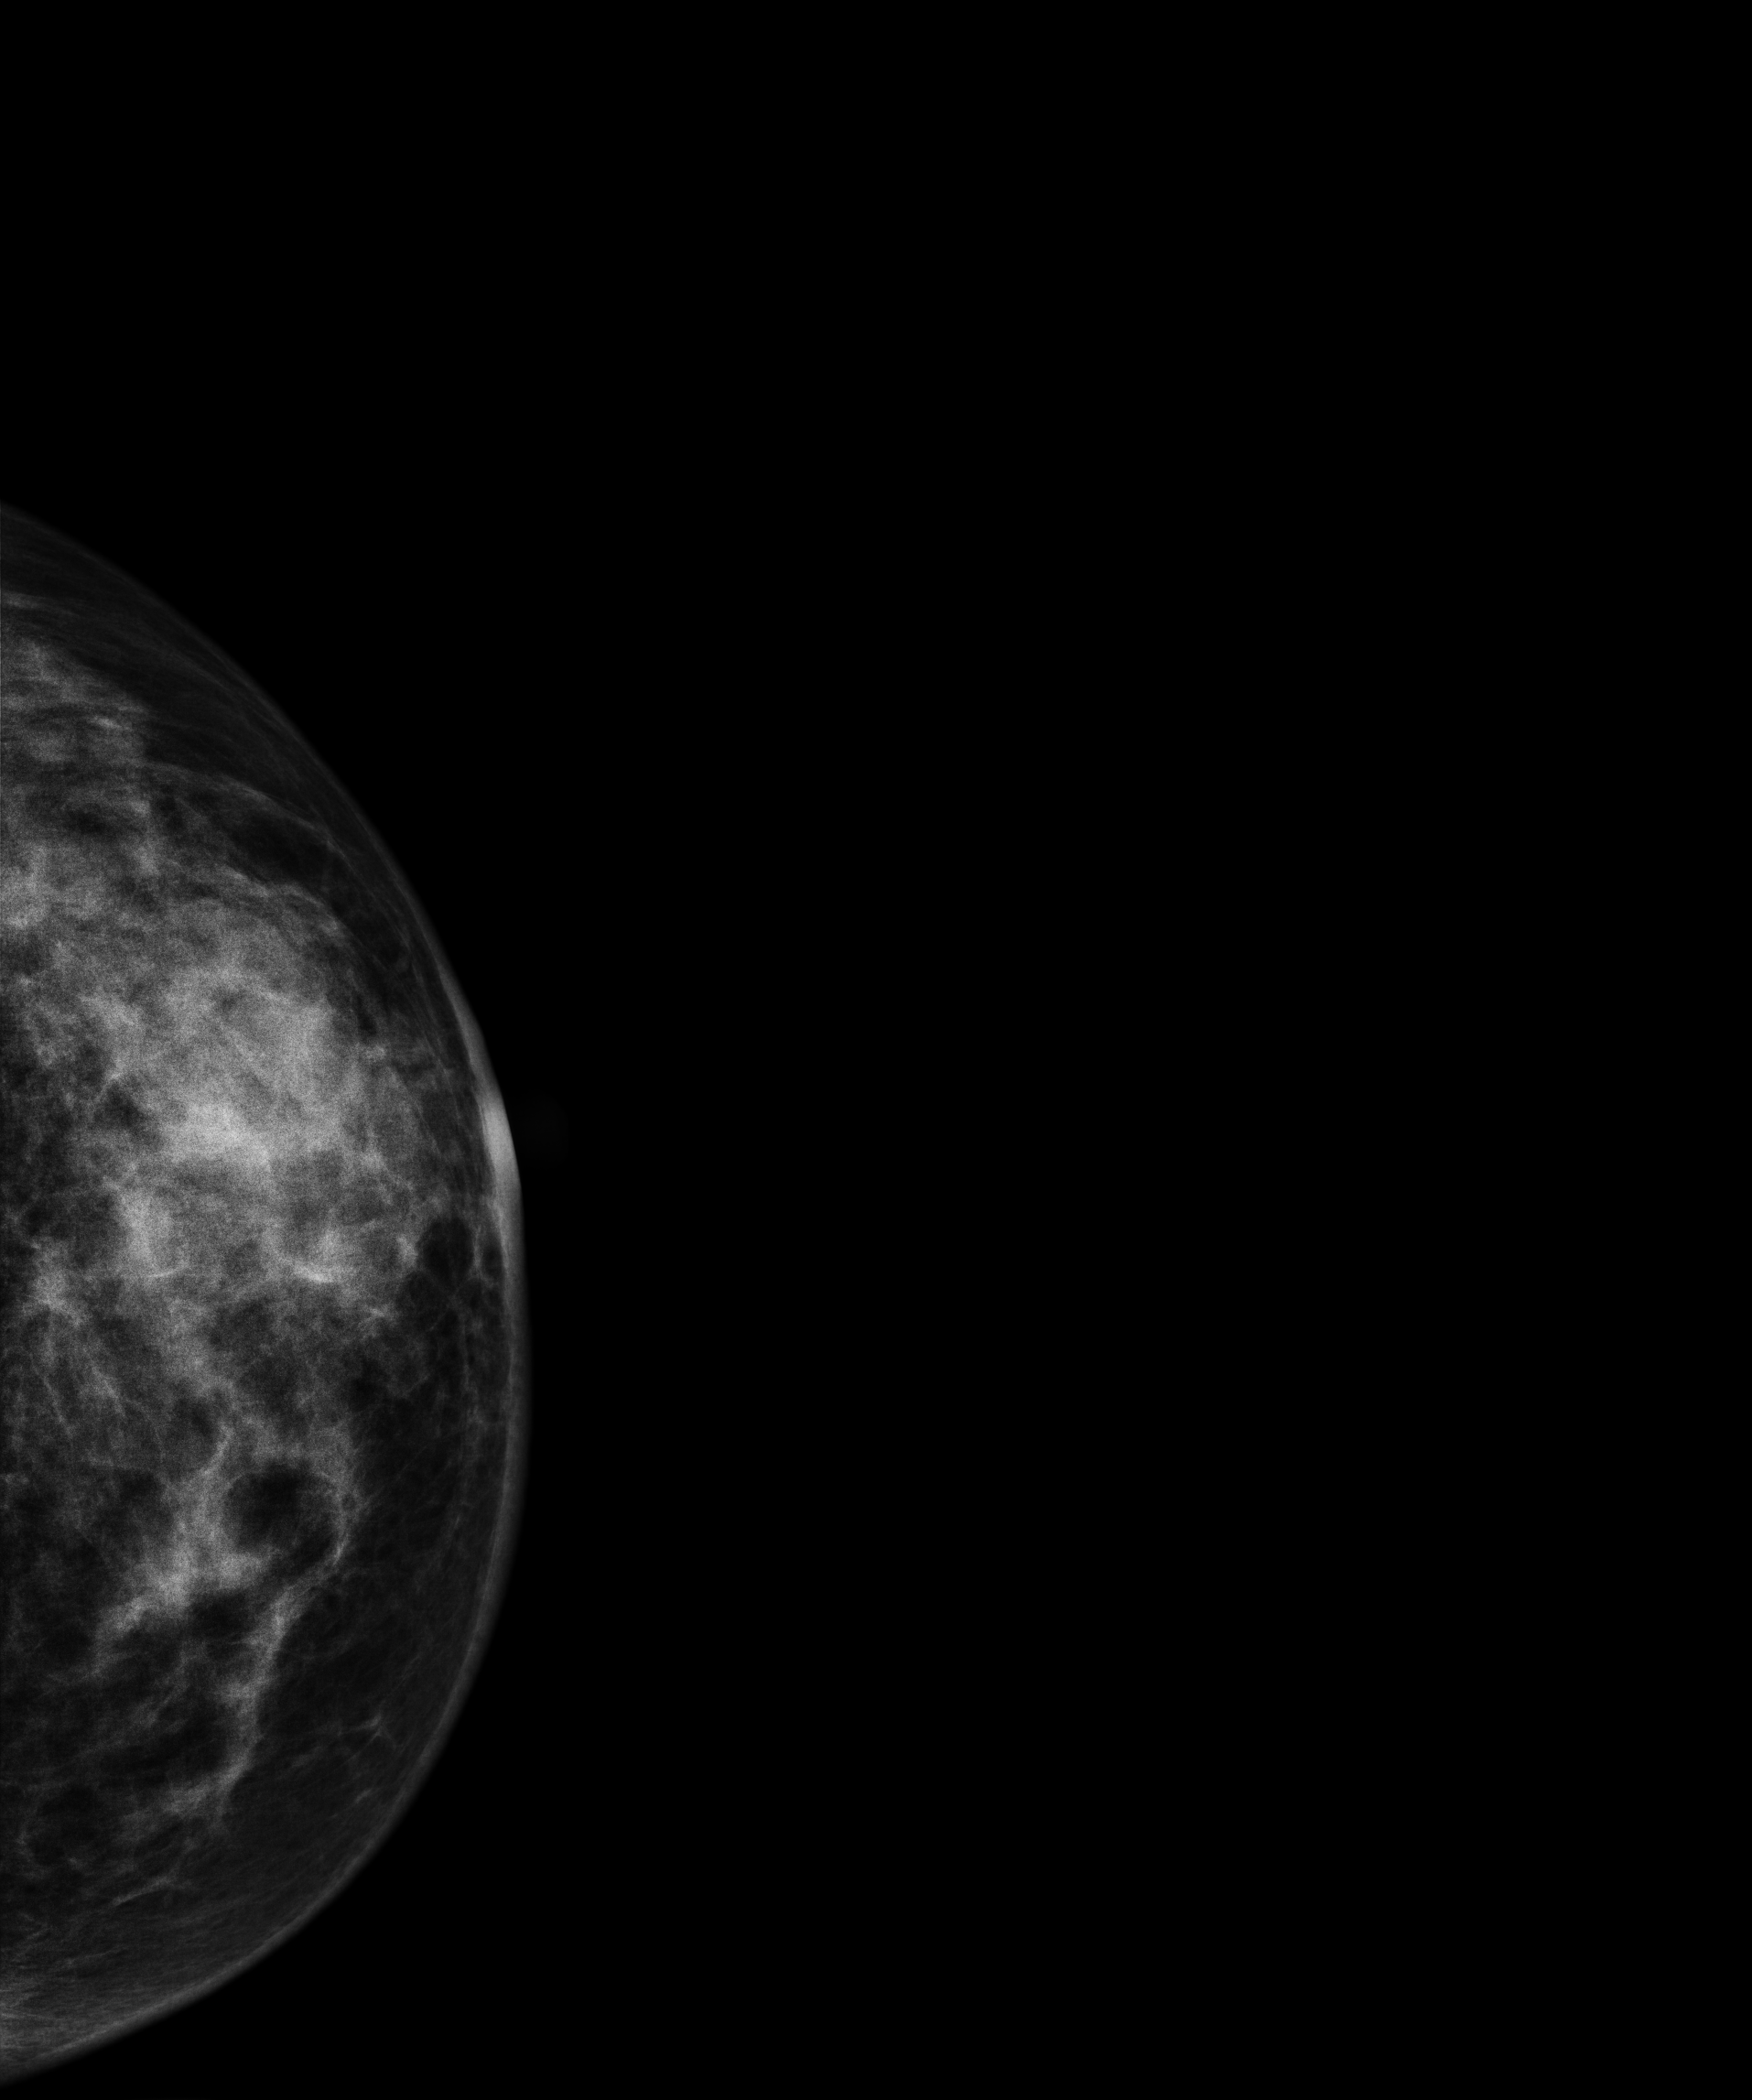
Mammogram — left cranio-caudal. 43-year-old patient.
This breast has a mass, pathology-confirmed malignant. Molecular subtype: luminal B.